Digital mammography. Left breast, CC projection. 50-year-old patient.
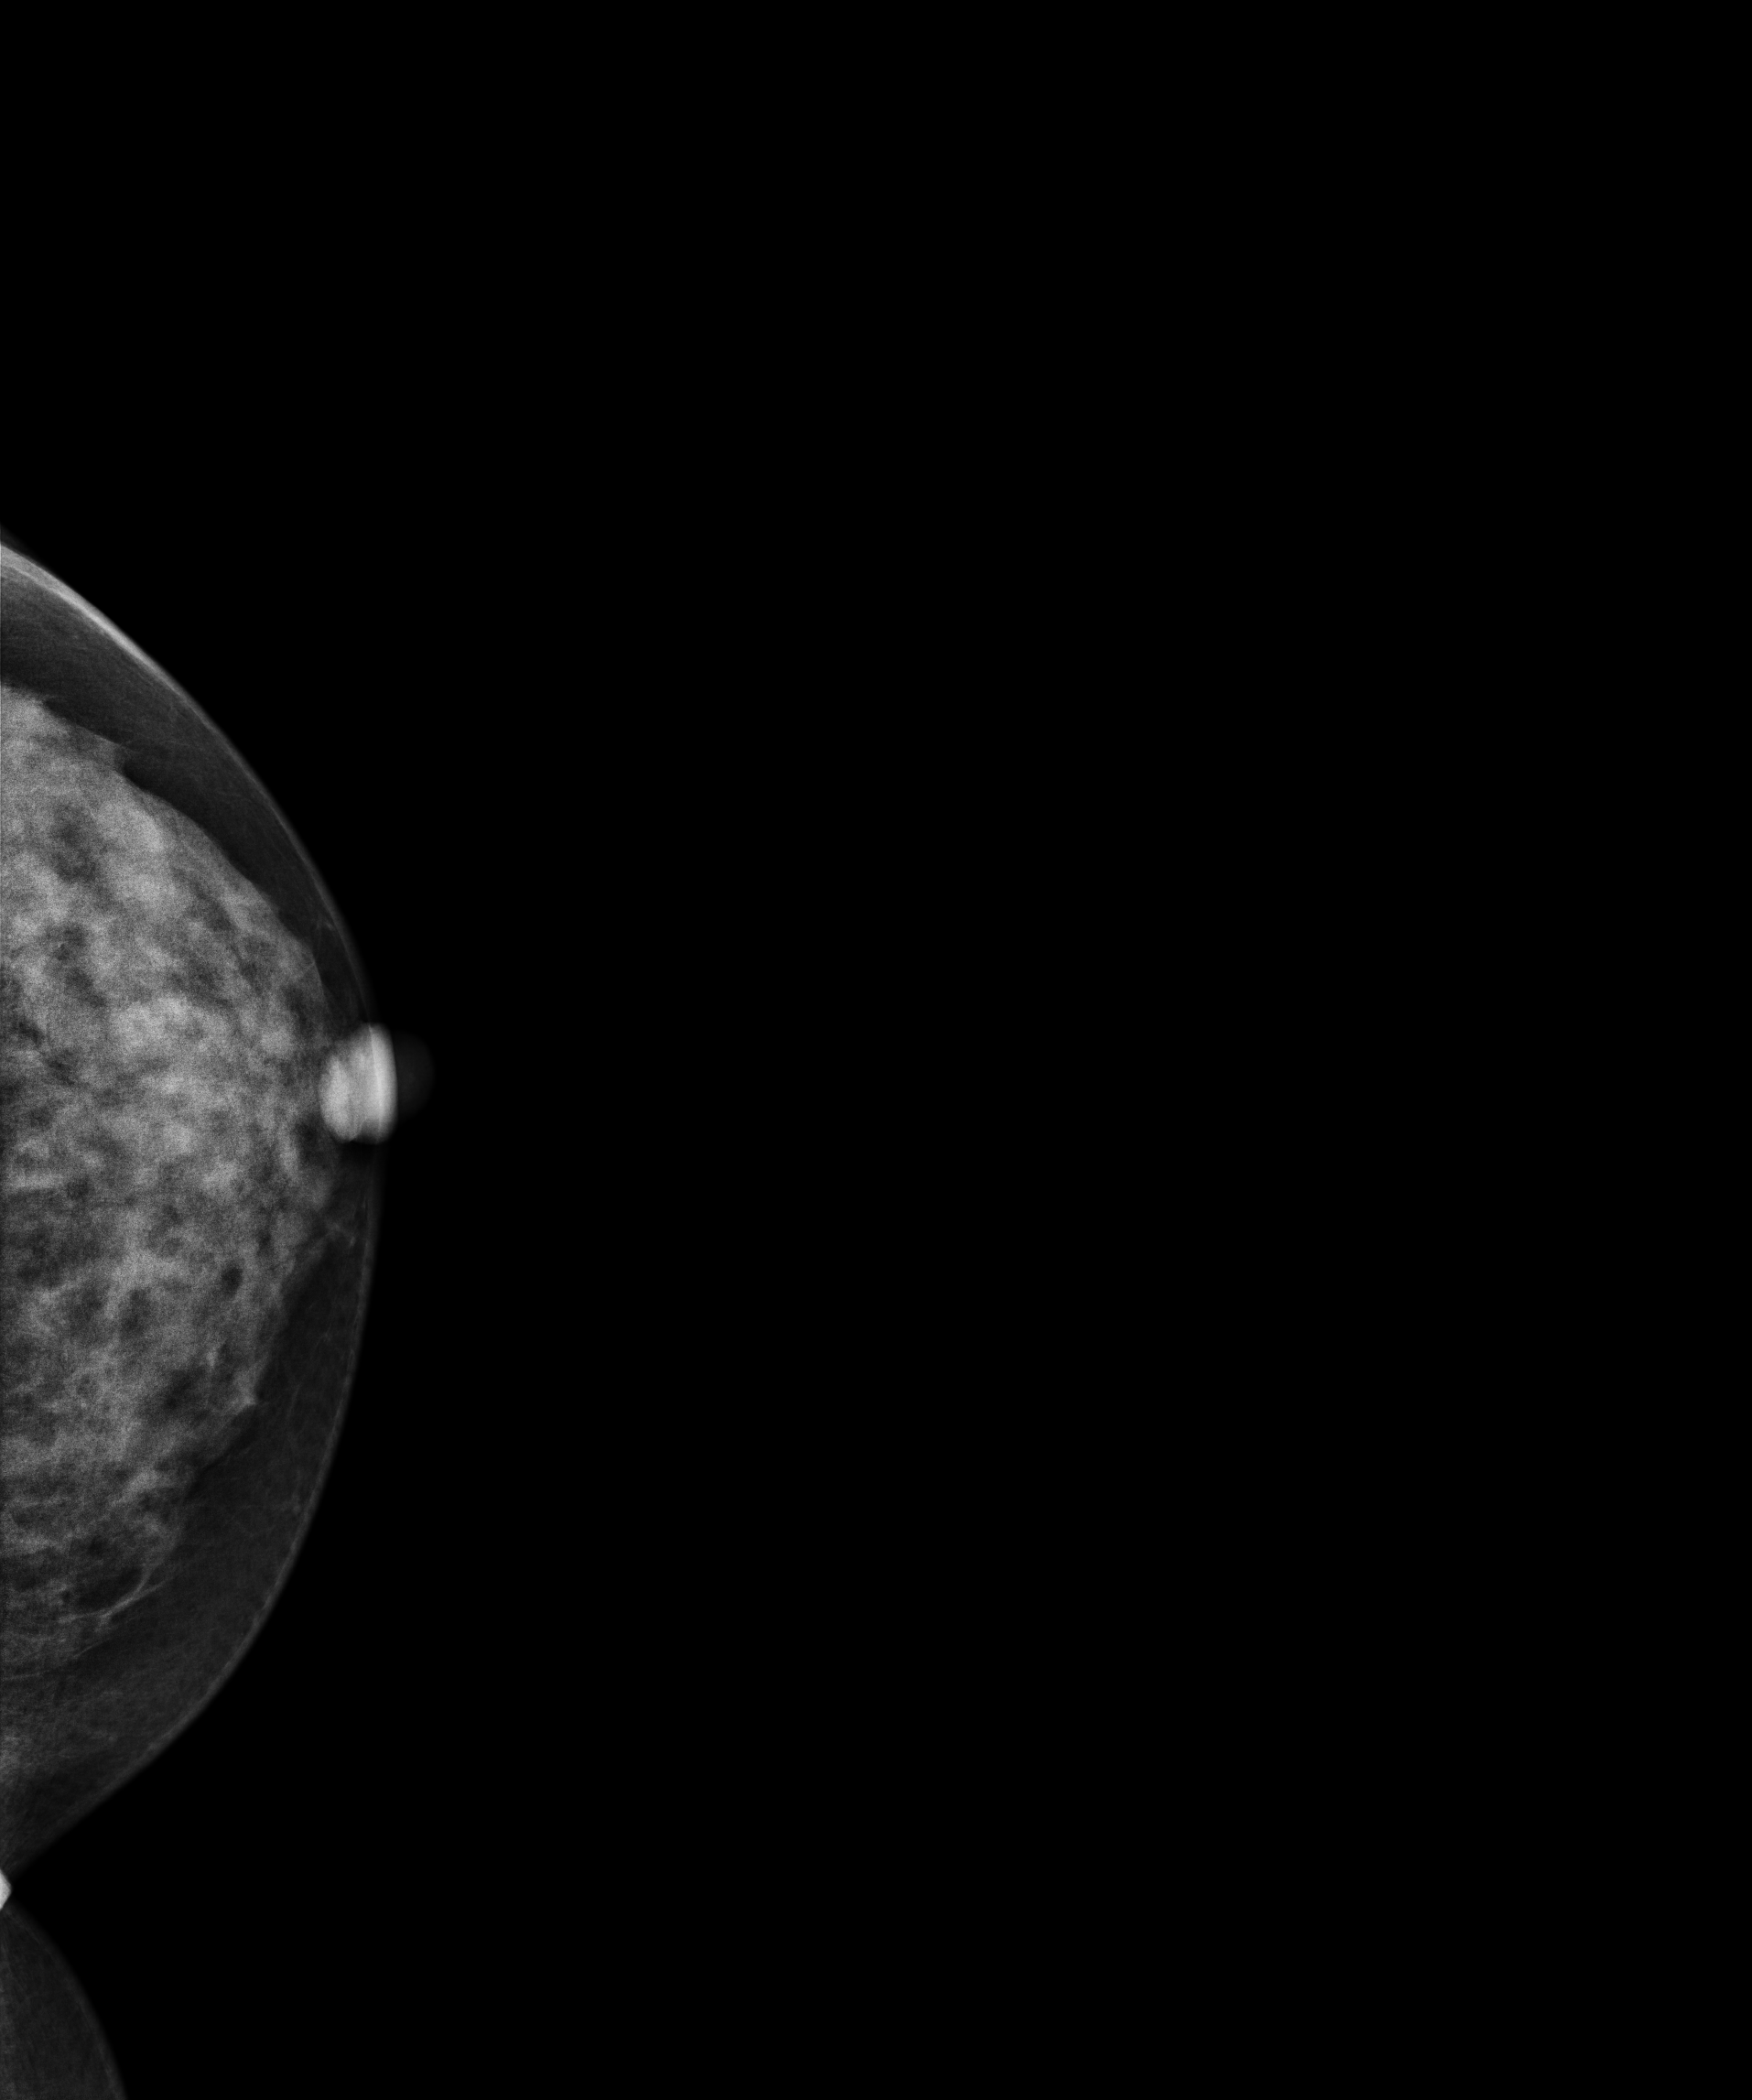
Contralateral breast — no documented abnormality on this side.